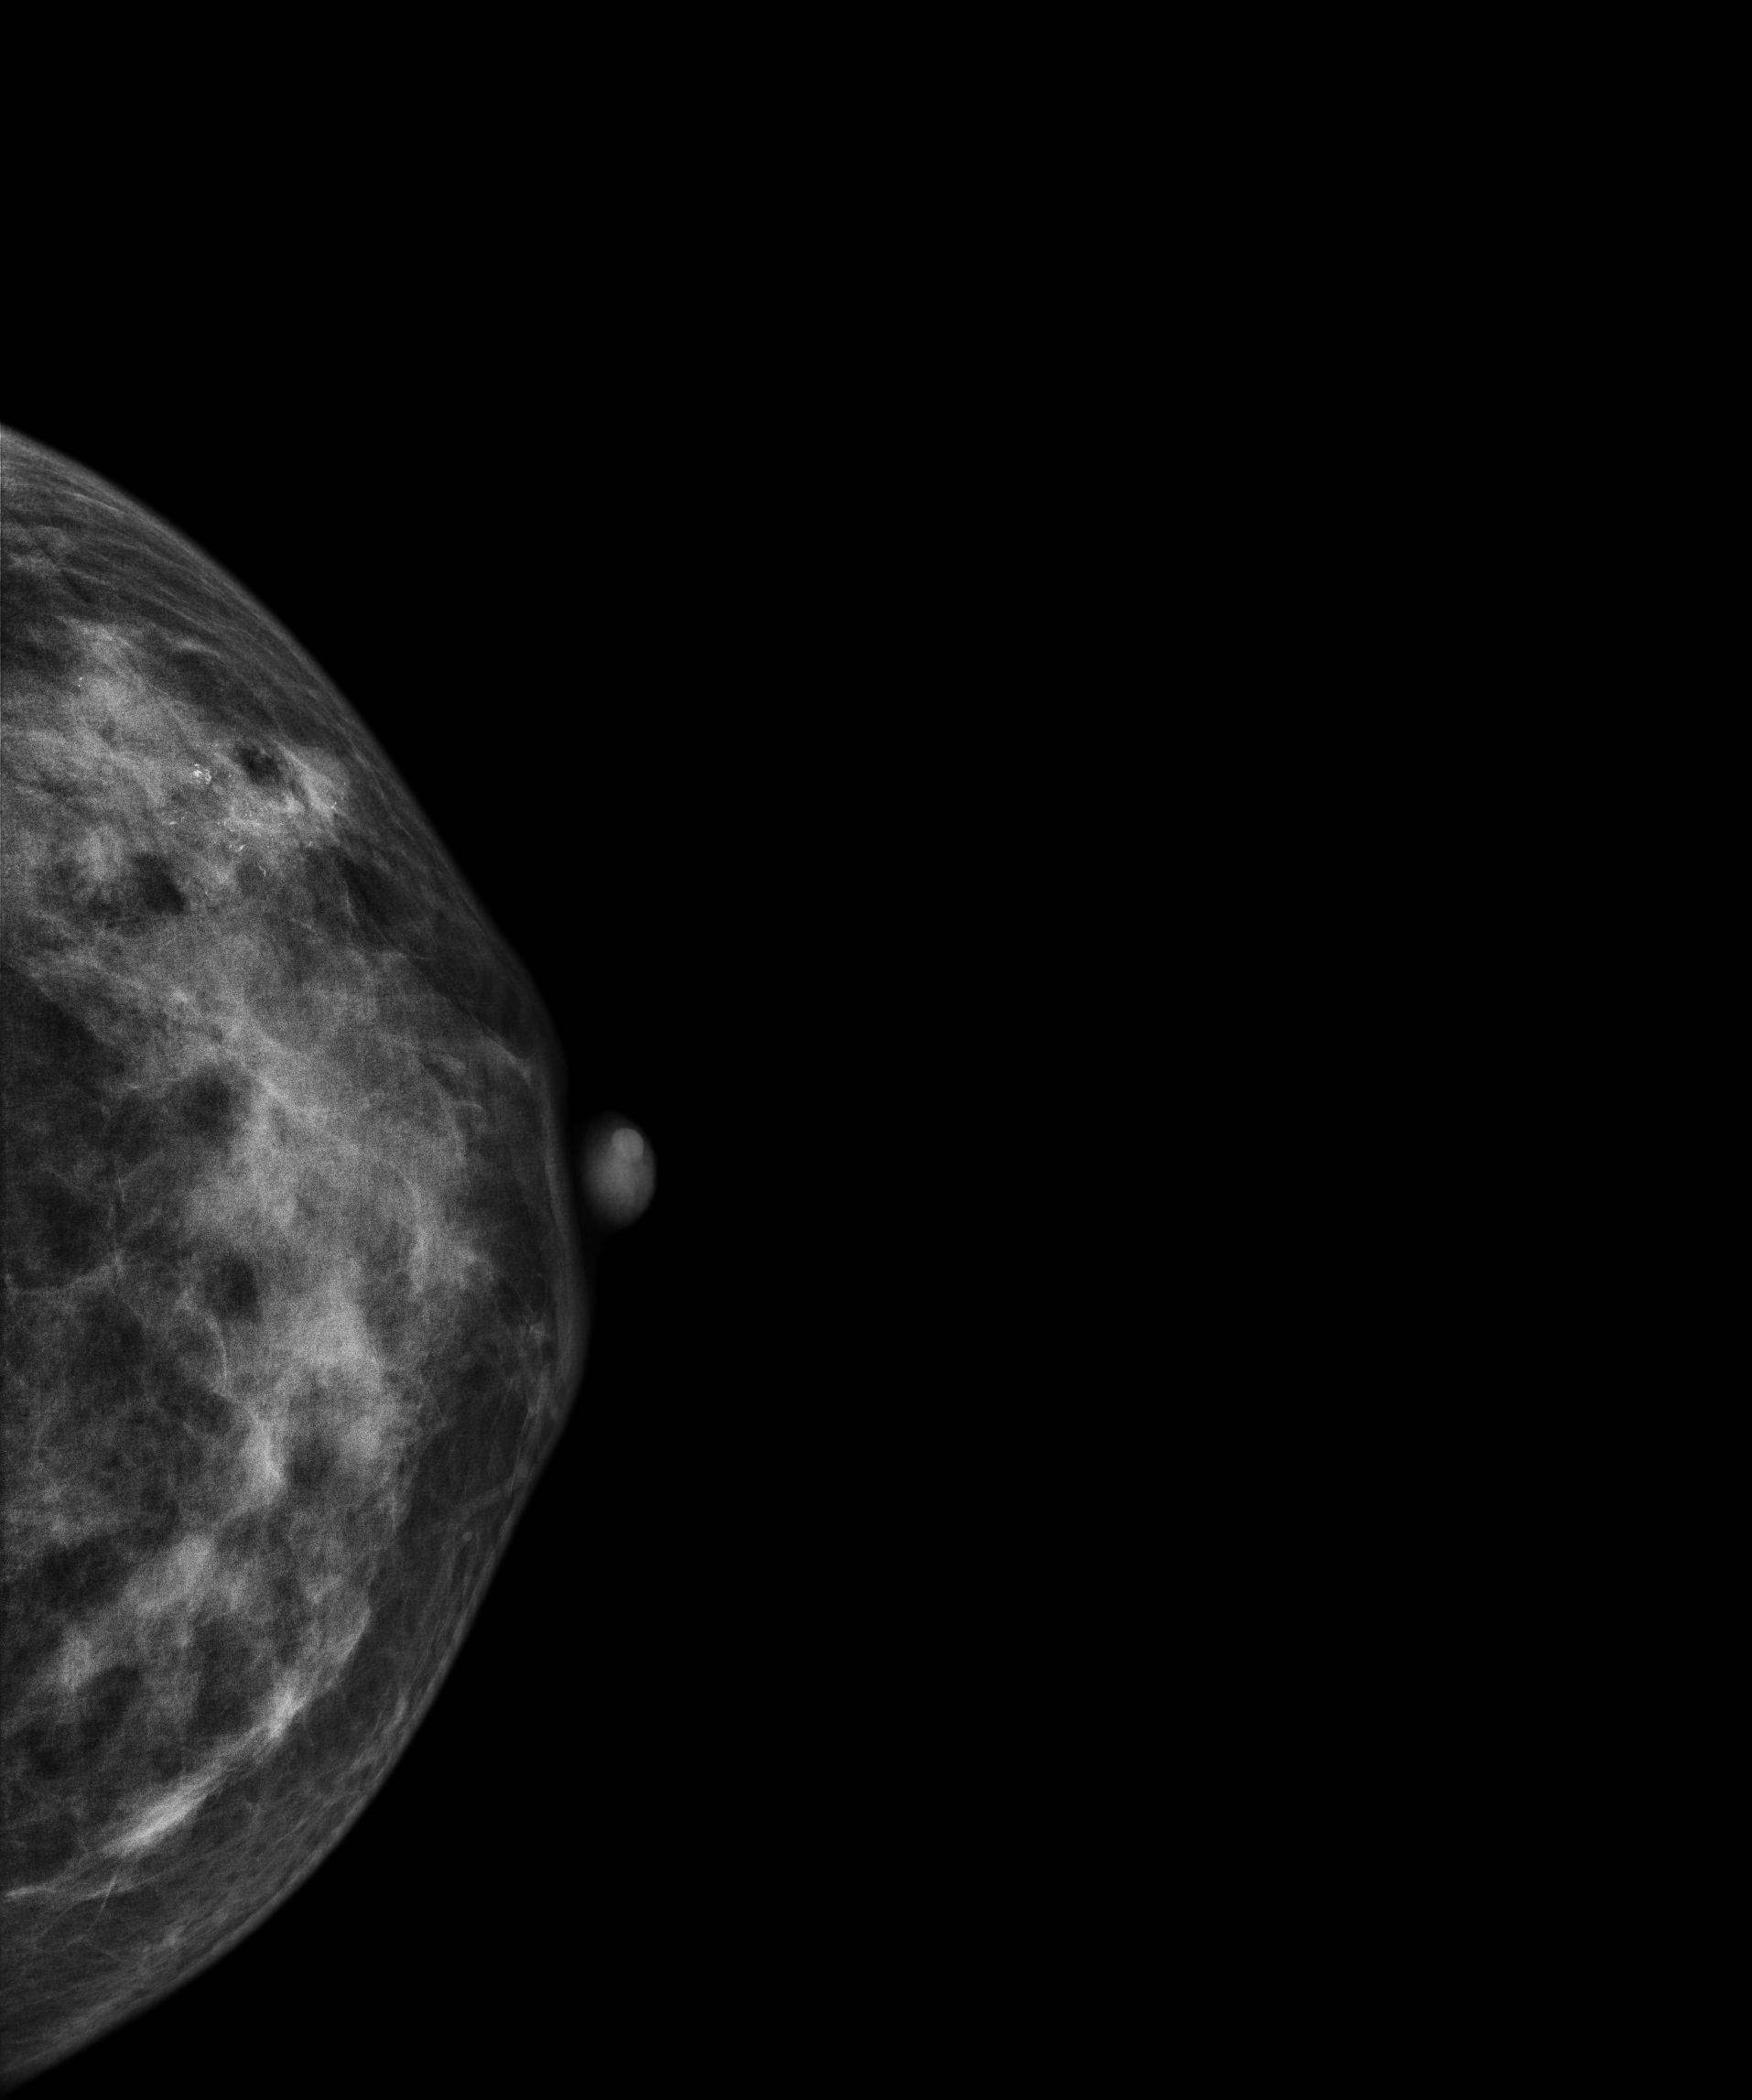
Digital mammography. Left breast, CC projection. 51 y/o patient.
This breast has a mass and calcifications, pathology-confirmed malignant. Molecular subtype: luminal B.